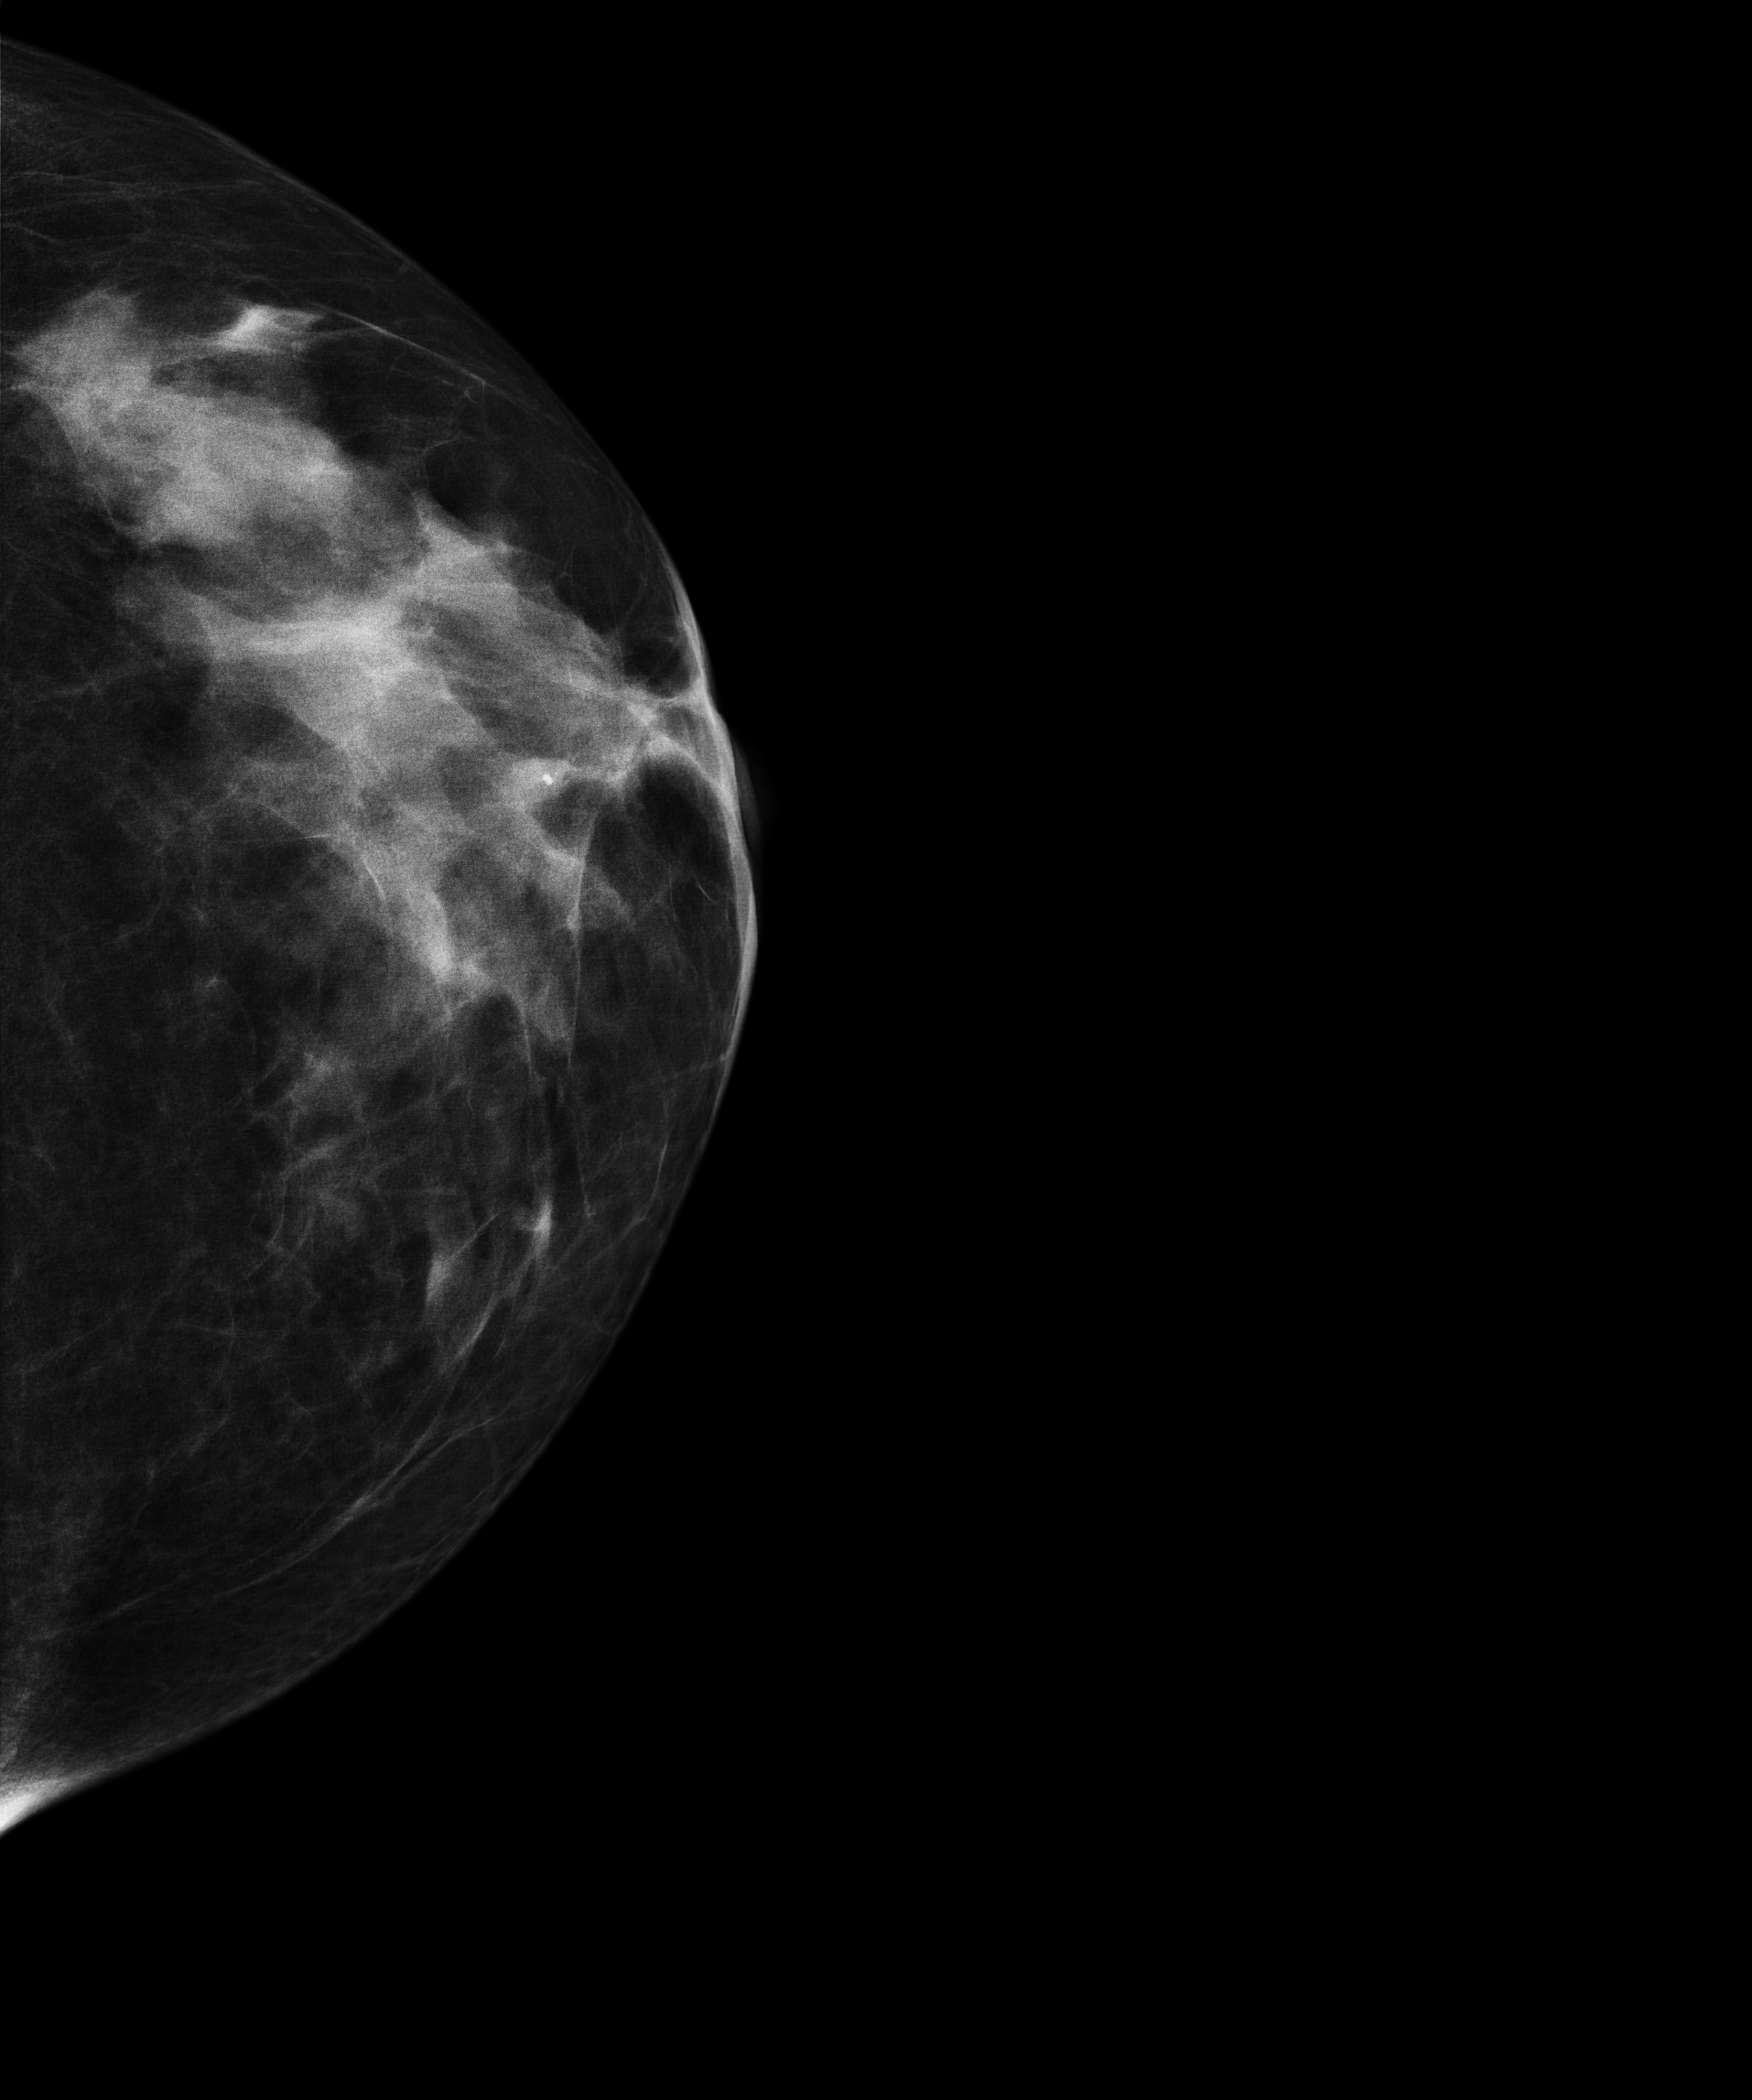
Digital mammography. Left breast, cranio-caudal projection. Patient age 51.
This breast has a mass, pathology-confirmed malignant. Molecular subtype: luminal B.